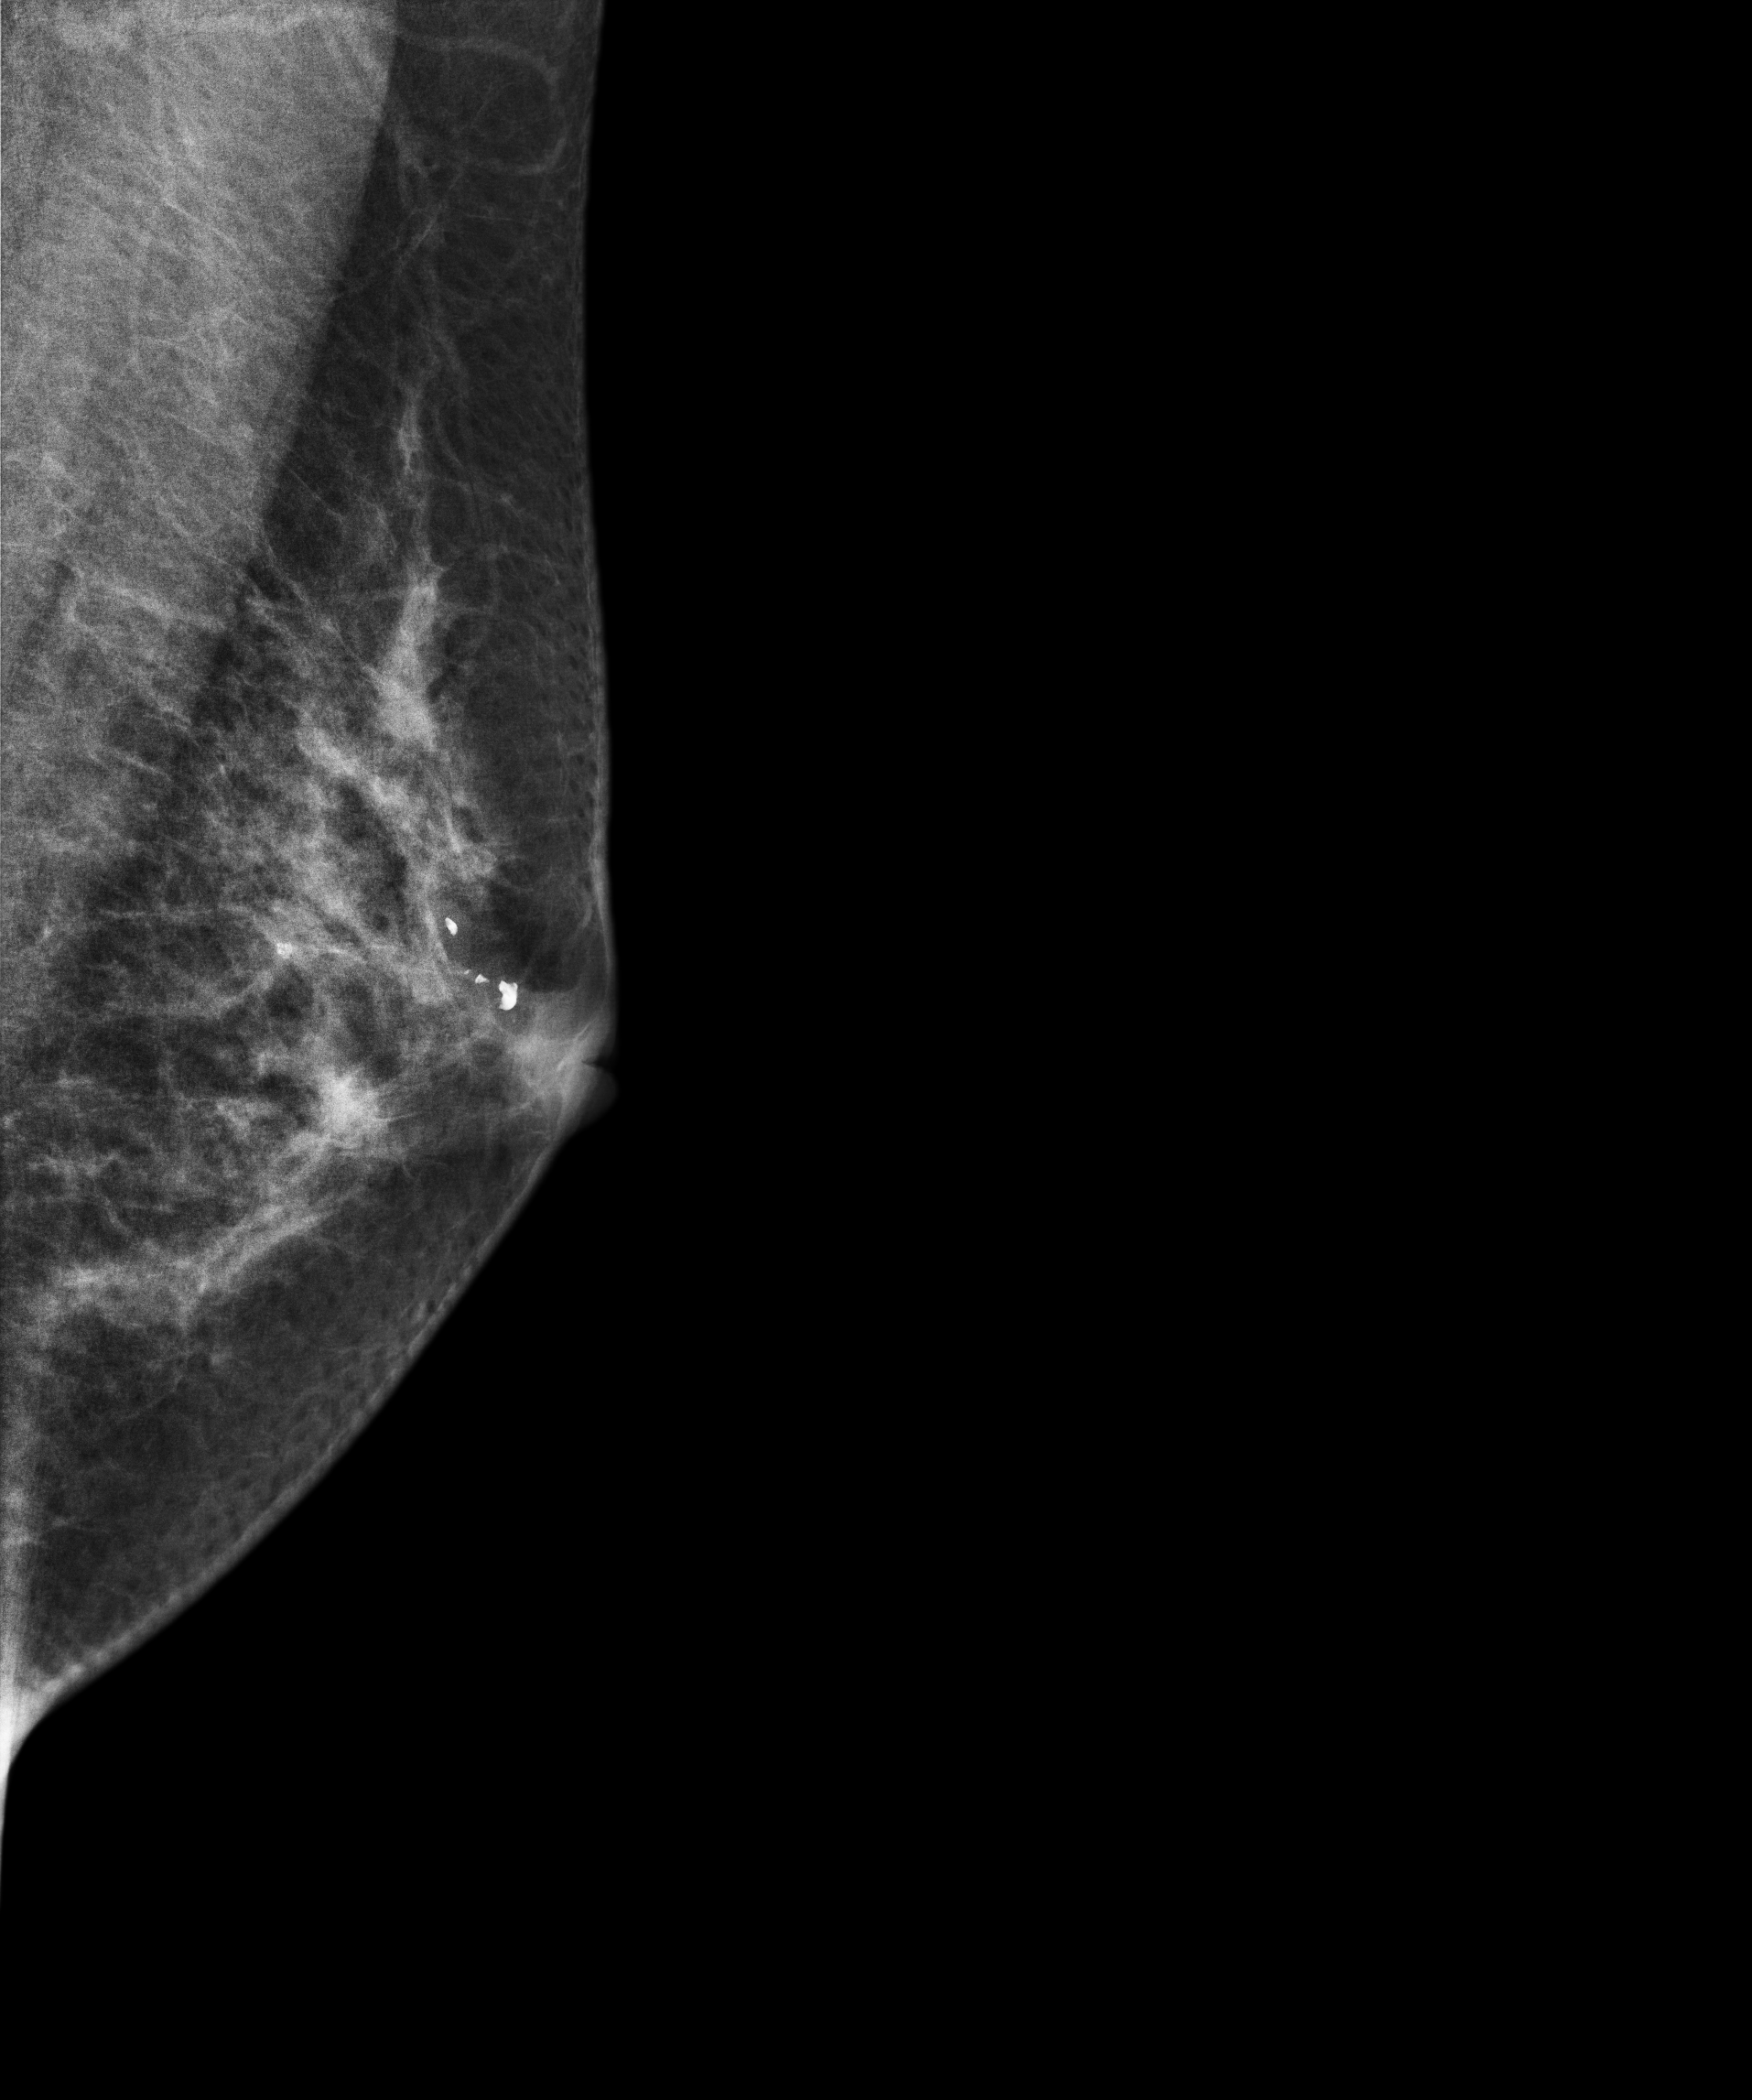
Medio-lateral oblique mammogram of the left breast. 53-year-old patient.
Contralateral breast — no documented abnormality on this side.